Right-breast mammogram, medio-lateral oblique. 48 y/o patient.
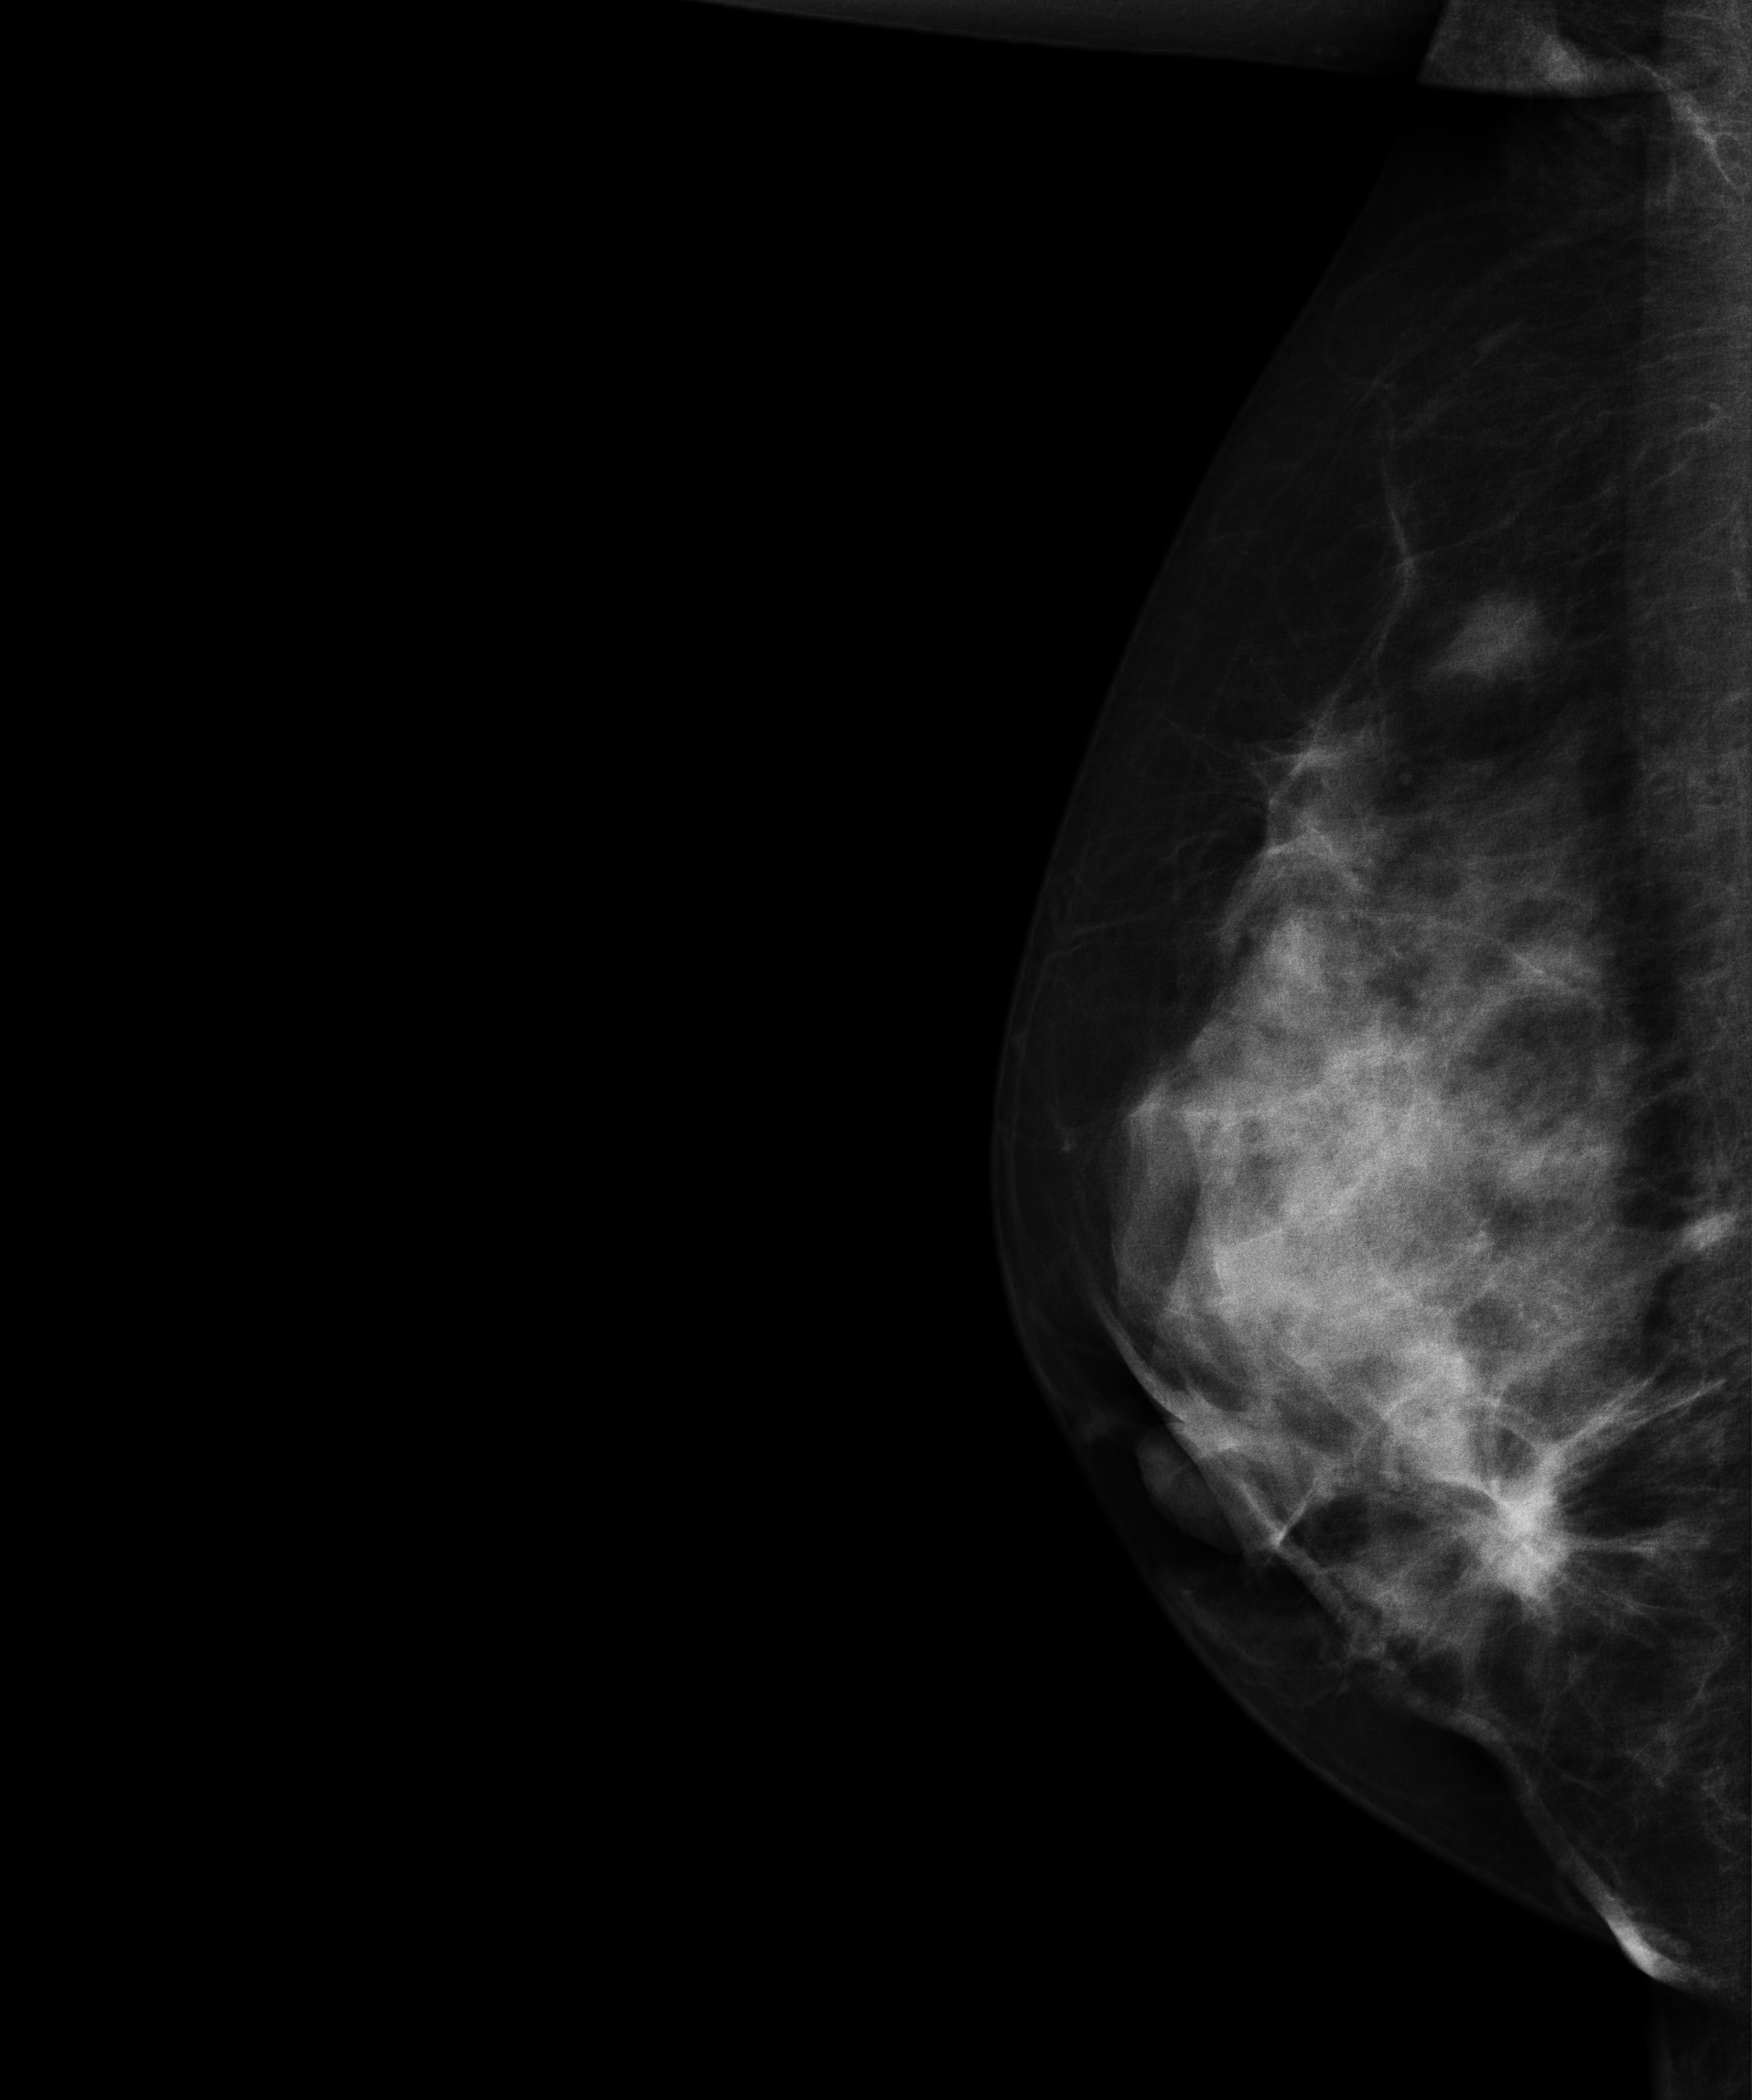
This breast has a mass, biopsy-proven malignant. Molecular subtype: luminal B.